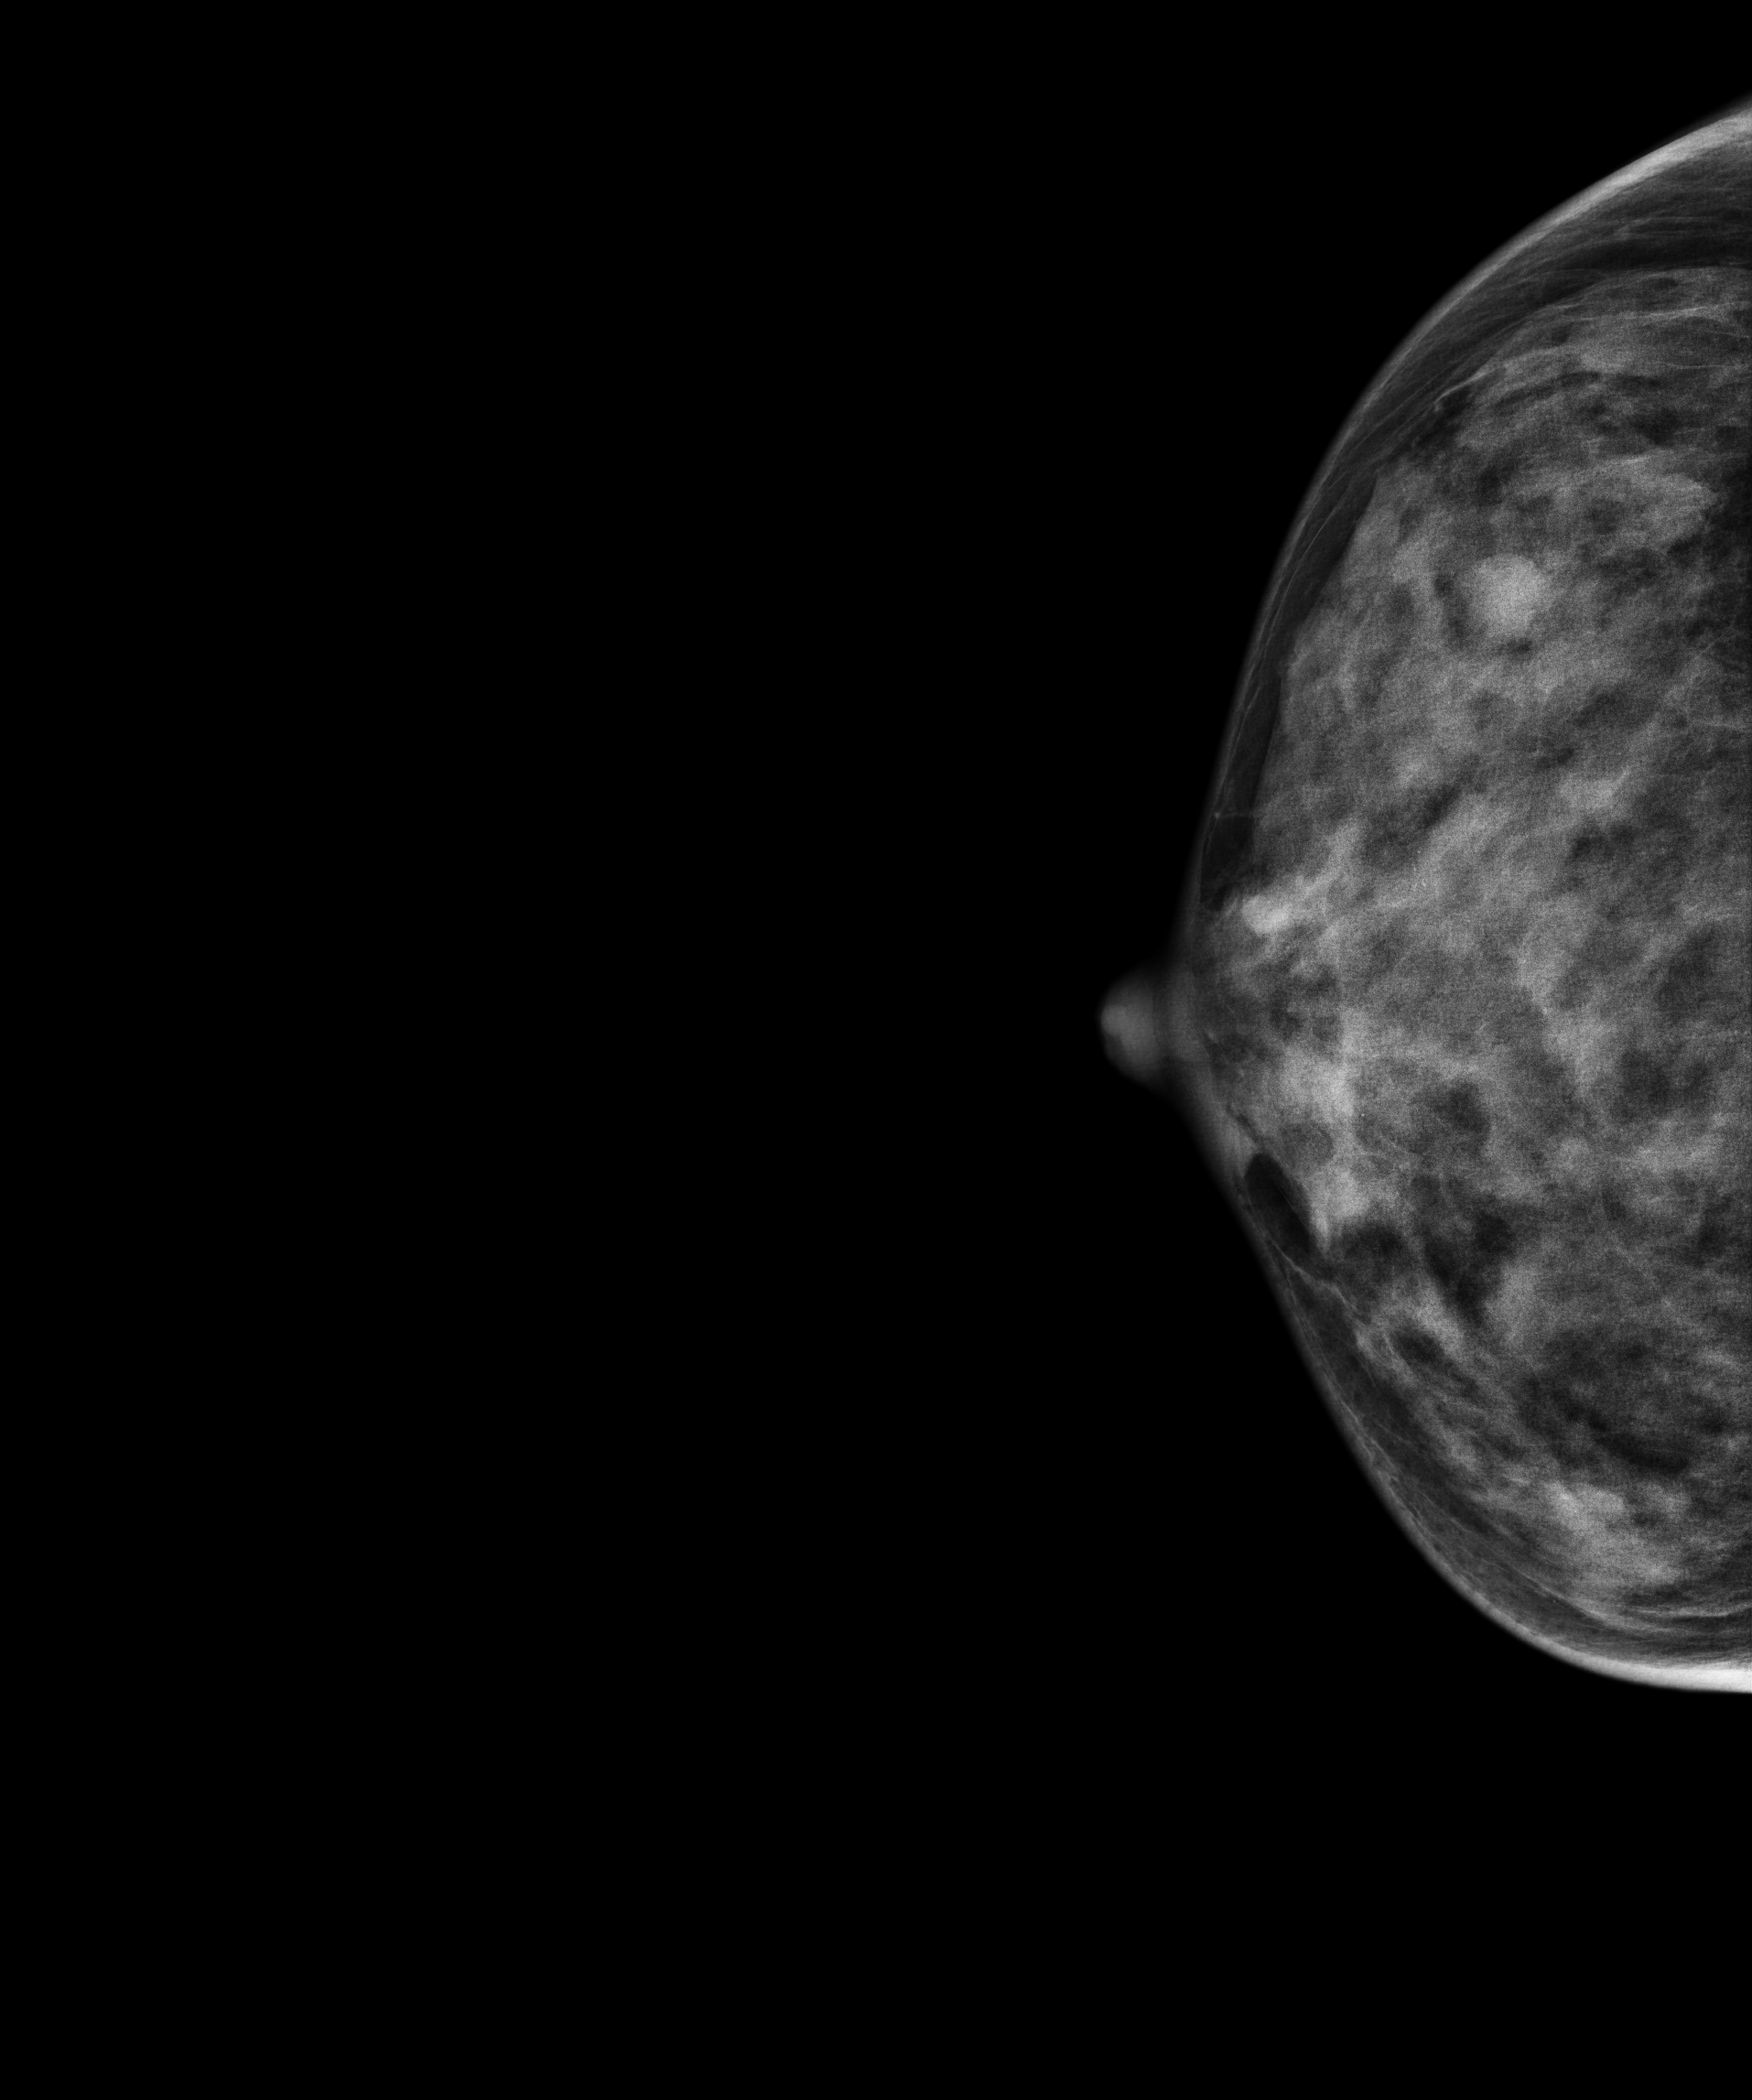
Right-breast mammogram, CC. 38-year-old patient.
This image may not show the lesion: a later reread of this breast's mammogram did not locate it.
This breast has a mass, histologically confirmed malignant.